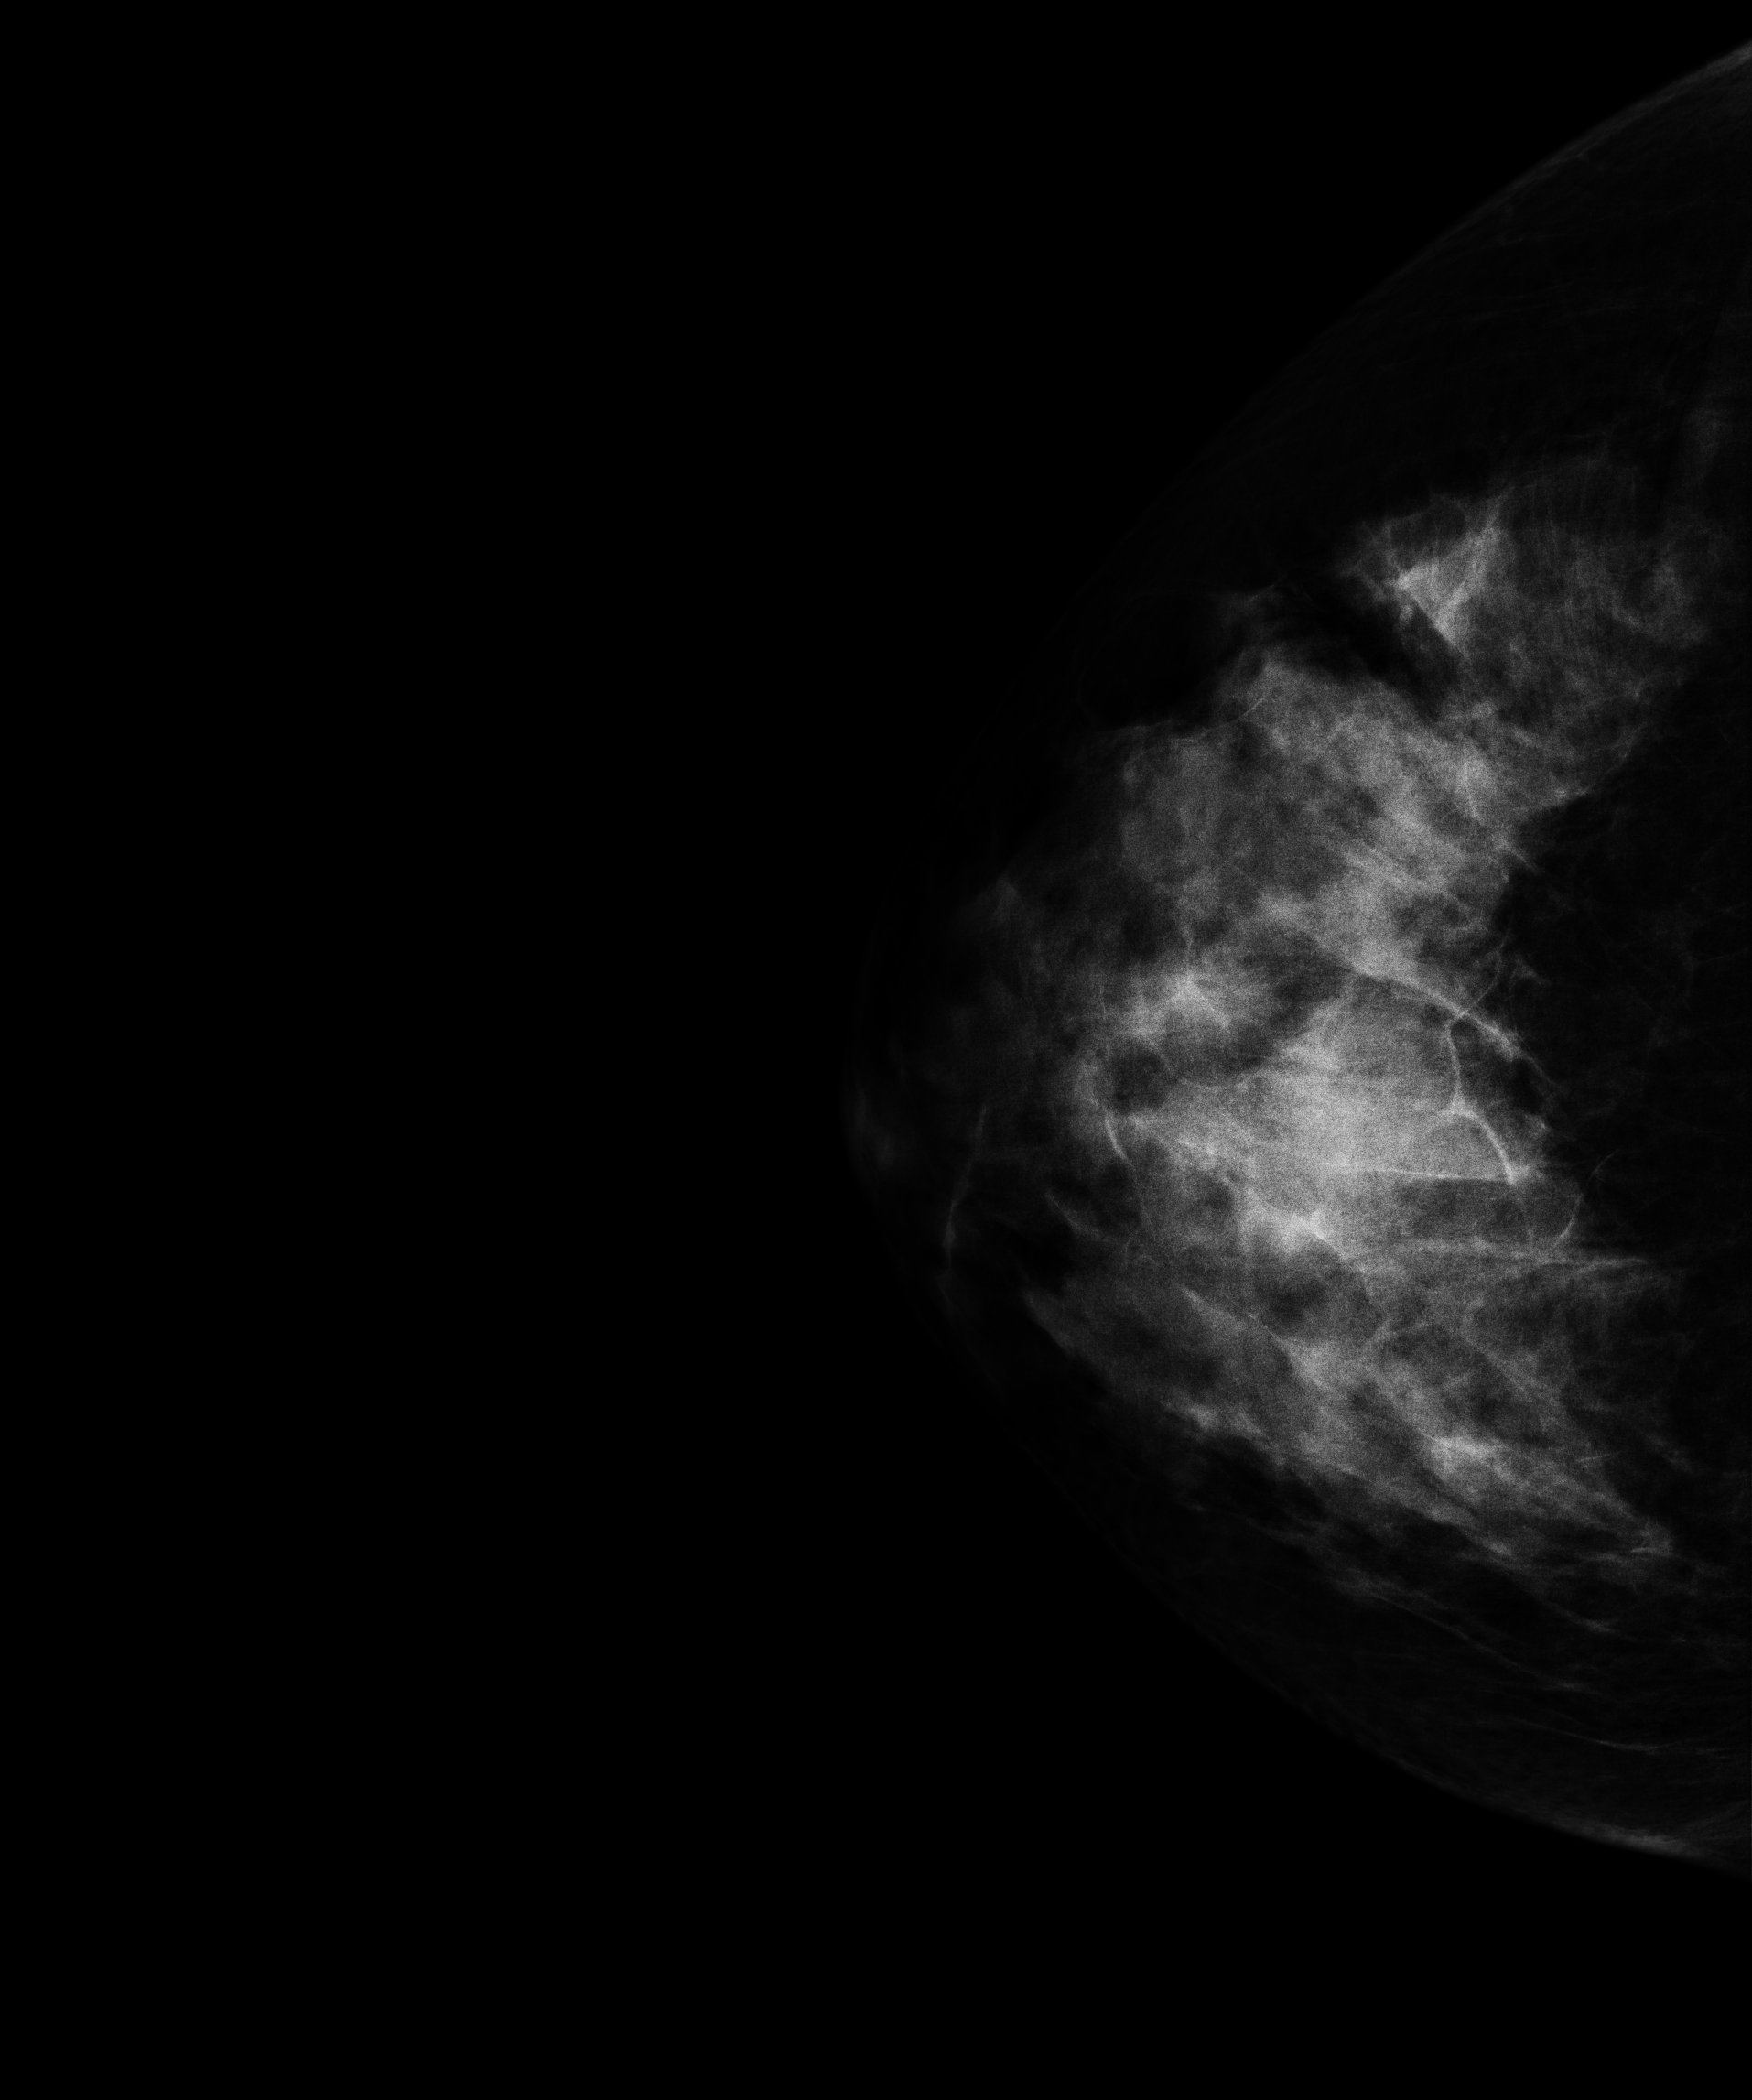
Mammogram — right cranio-caudal. 49 y/o patient.
This breast has a mass, biopsy-confirmed malignant.